Mammogram, right breast, medio-lateral oblique view. 67-year-old patient.
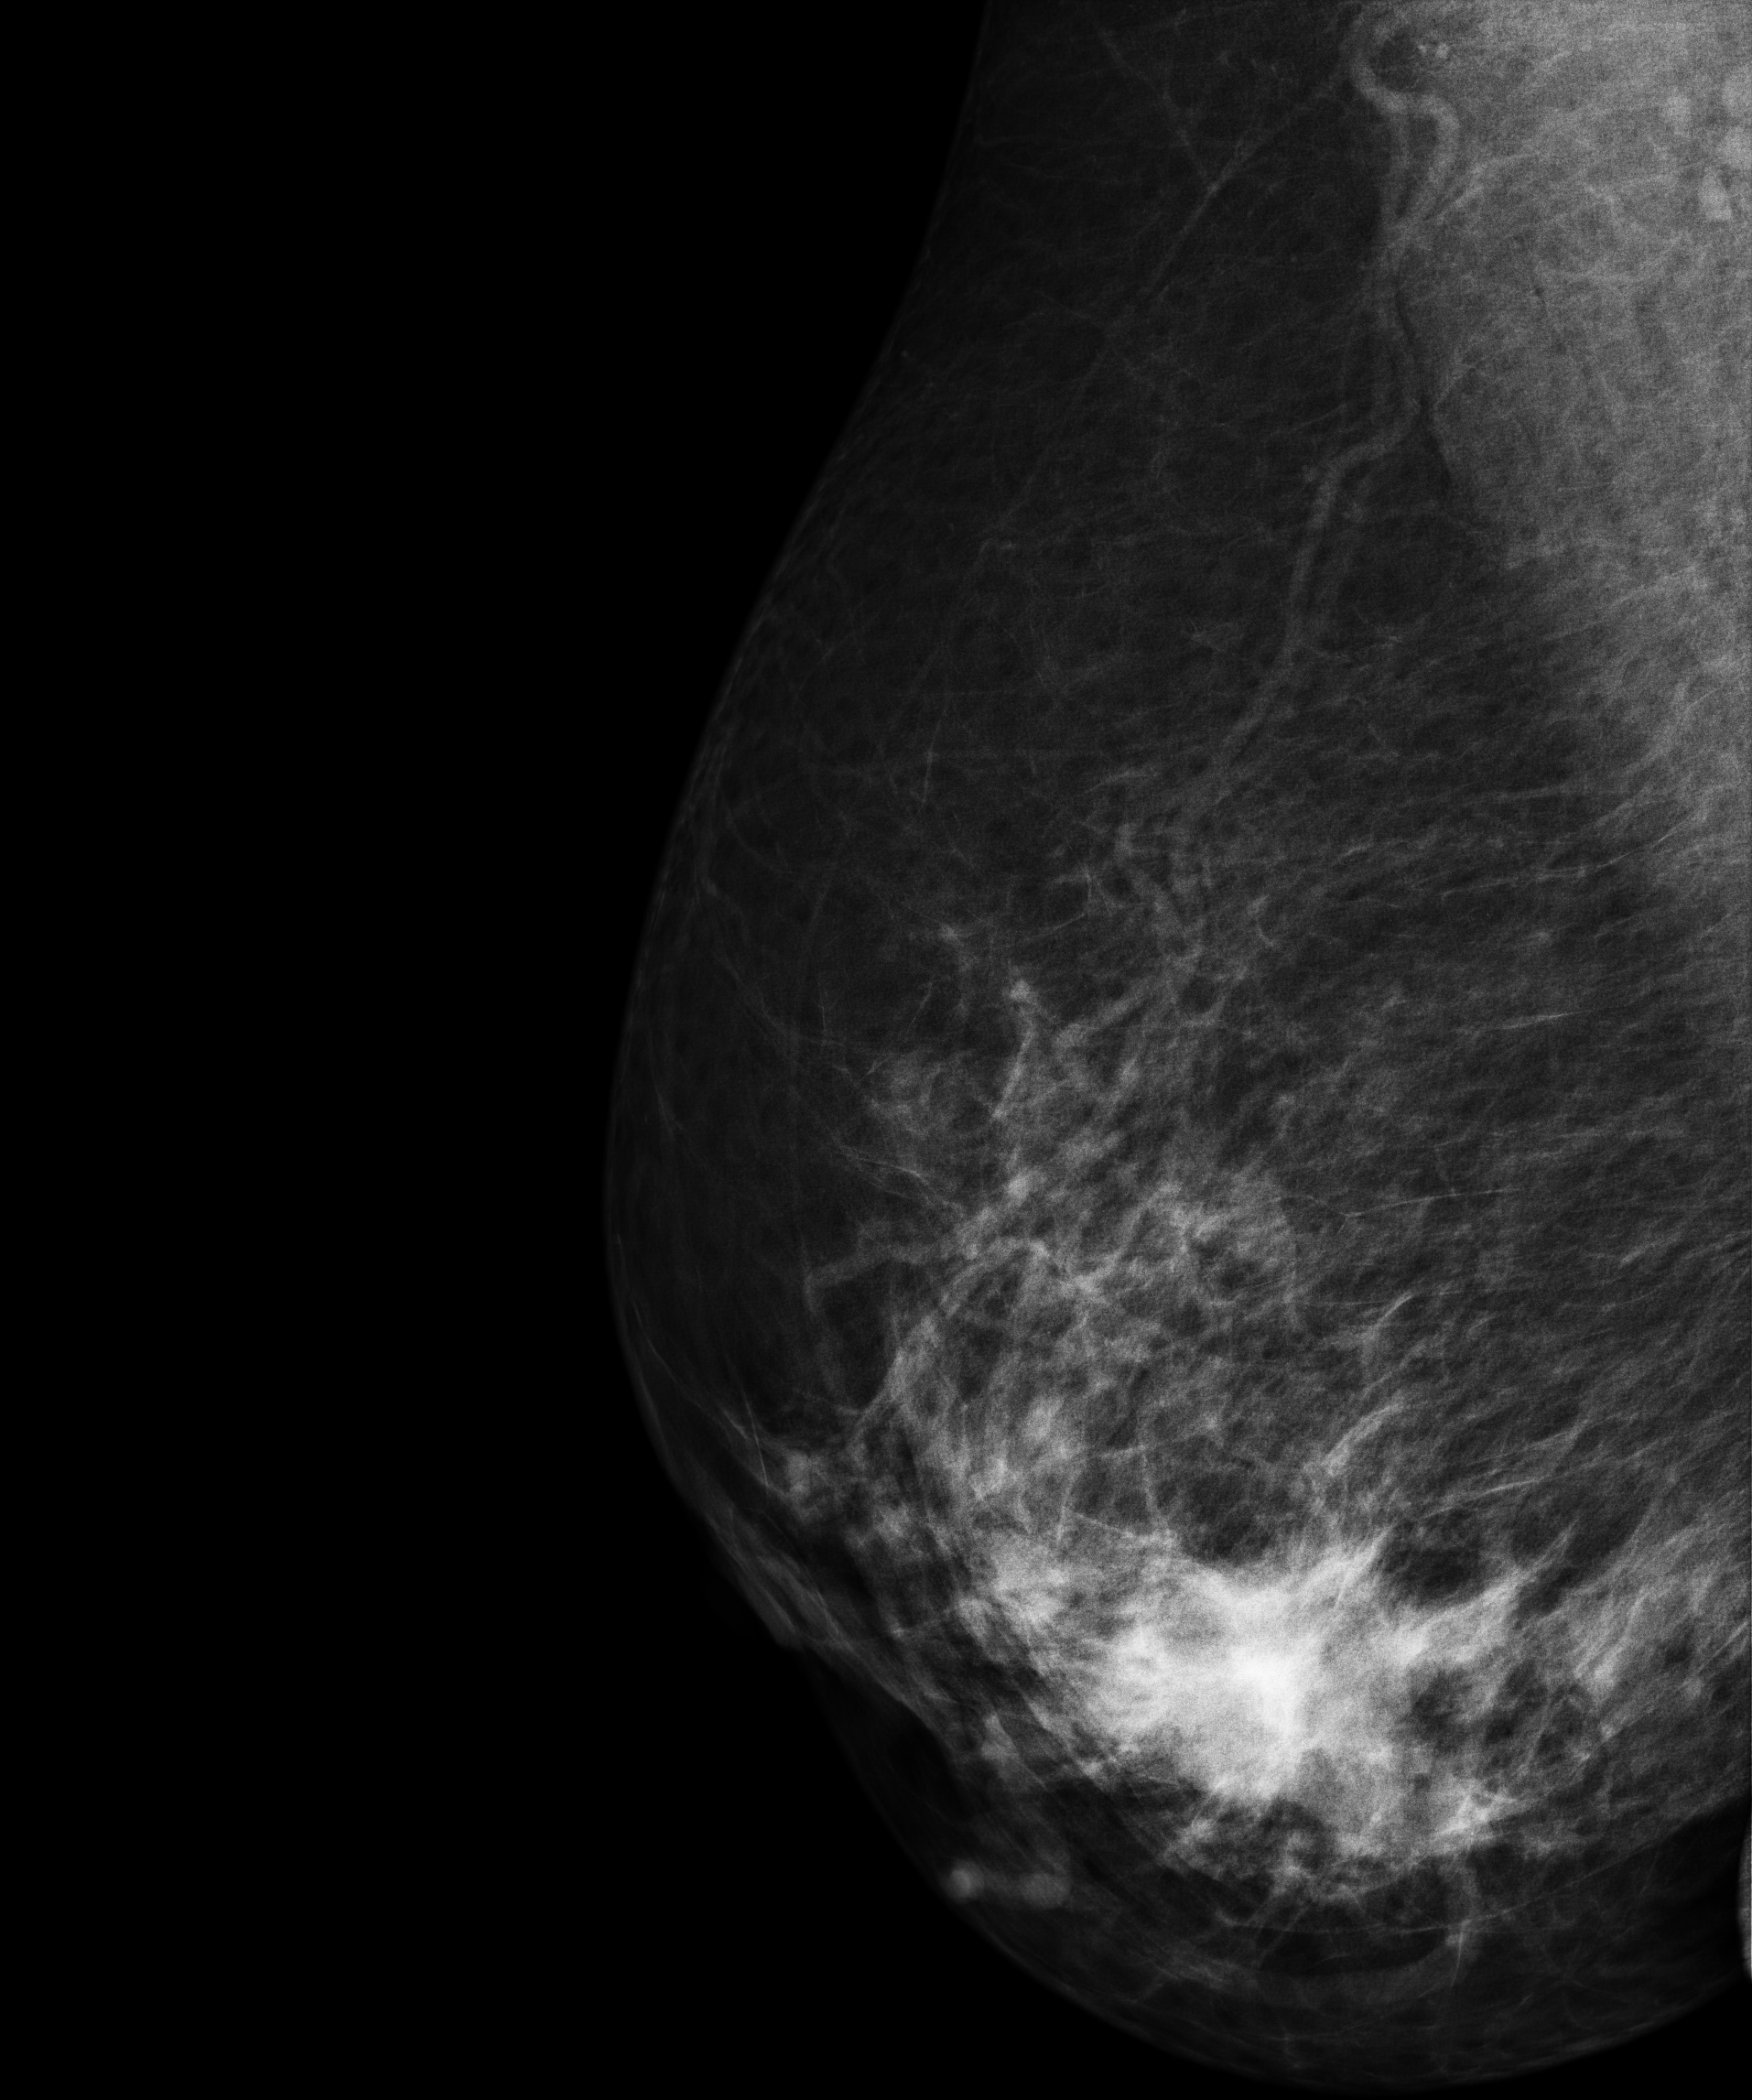
This breast has a mass, histologically confirmed malignant. Molecular subtype: luminal A.